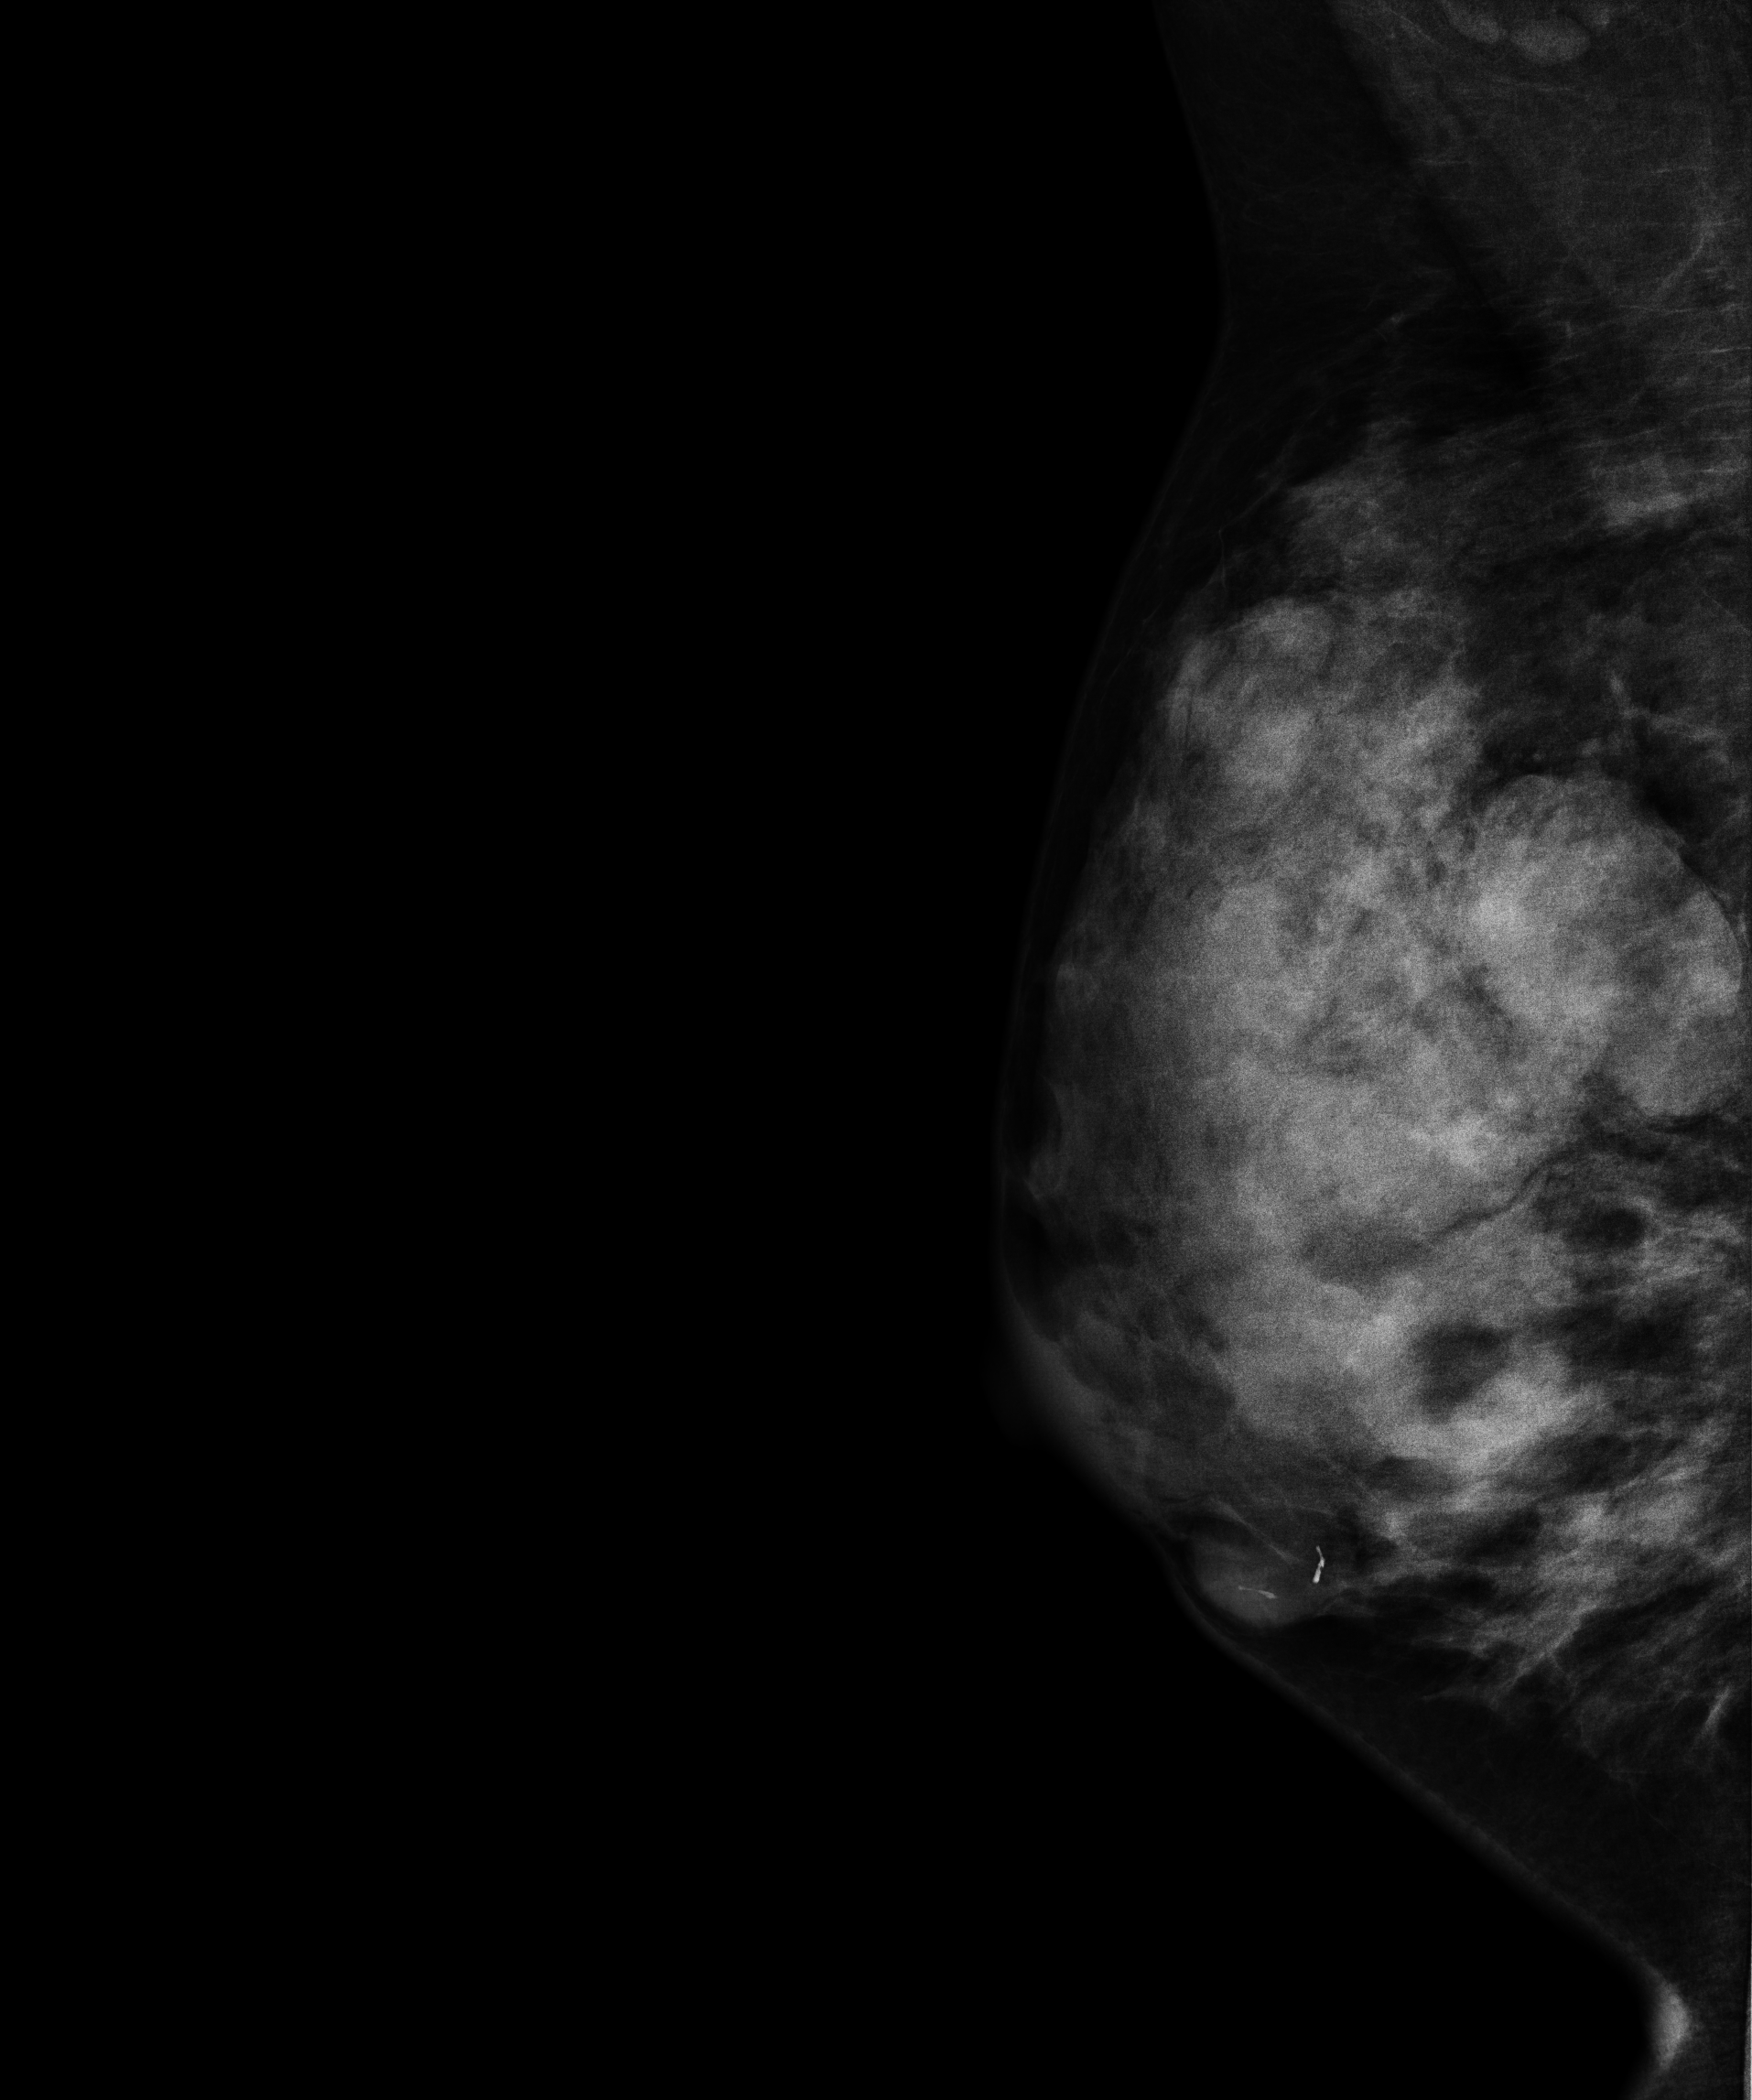
Mammogram, right breast, MLO view. 35 y/o patient.
This breast has a mass, pathology-confirmed benign.